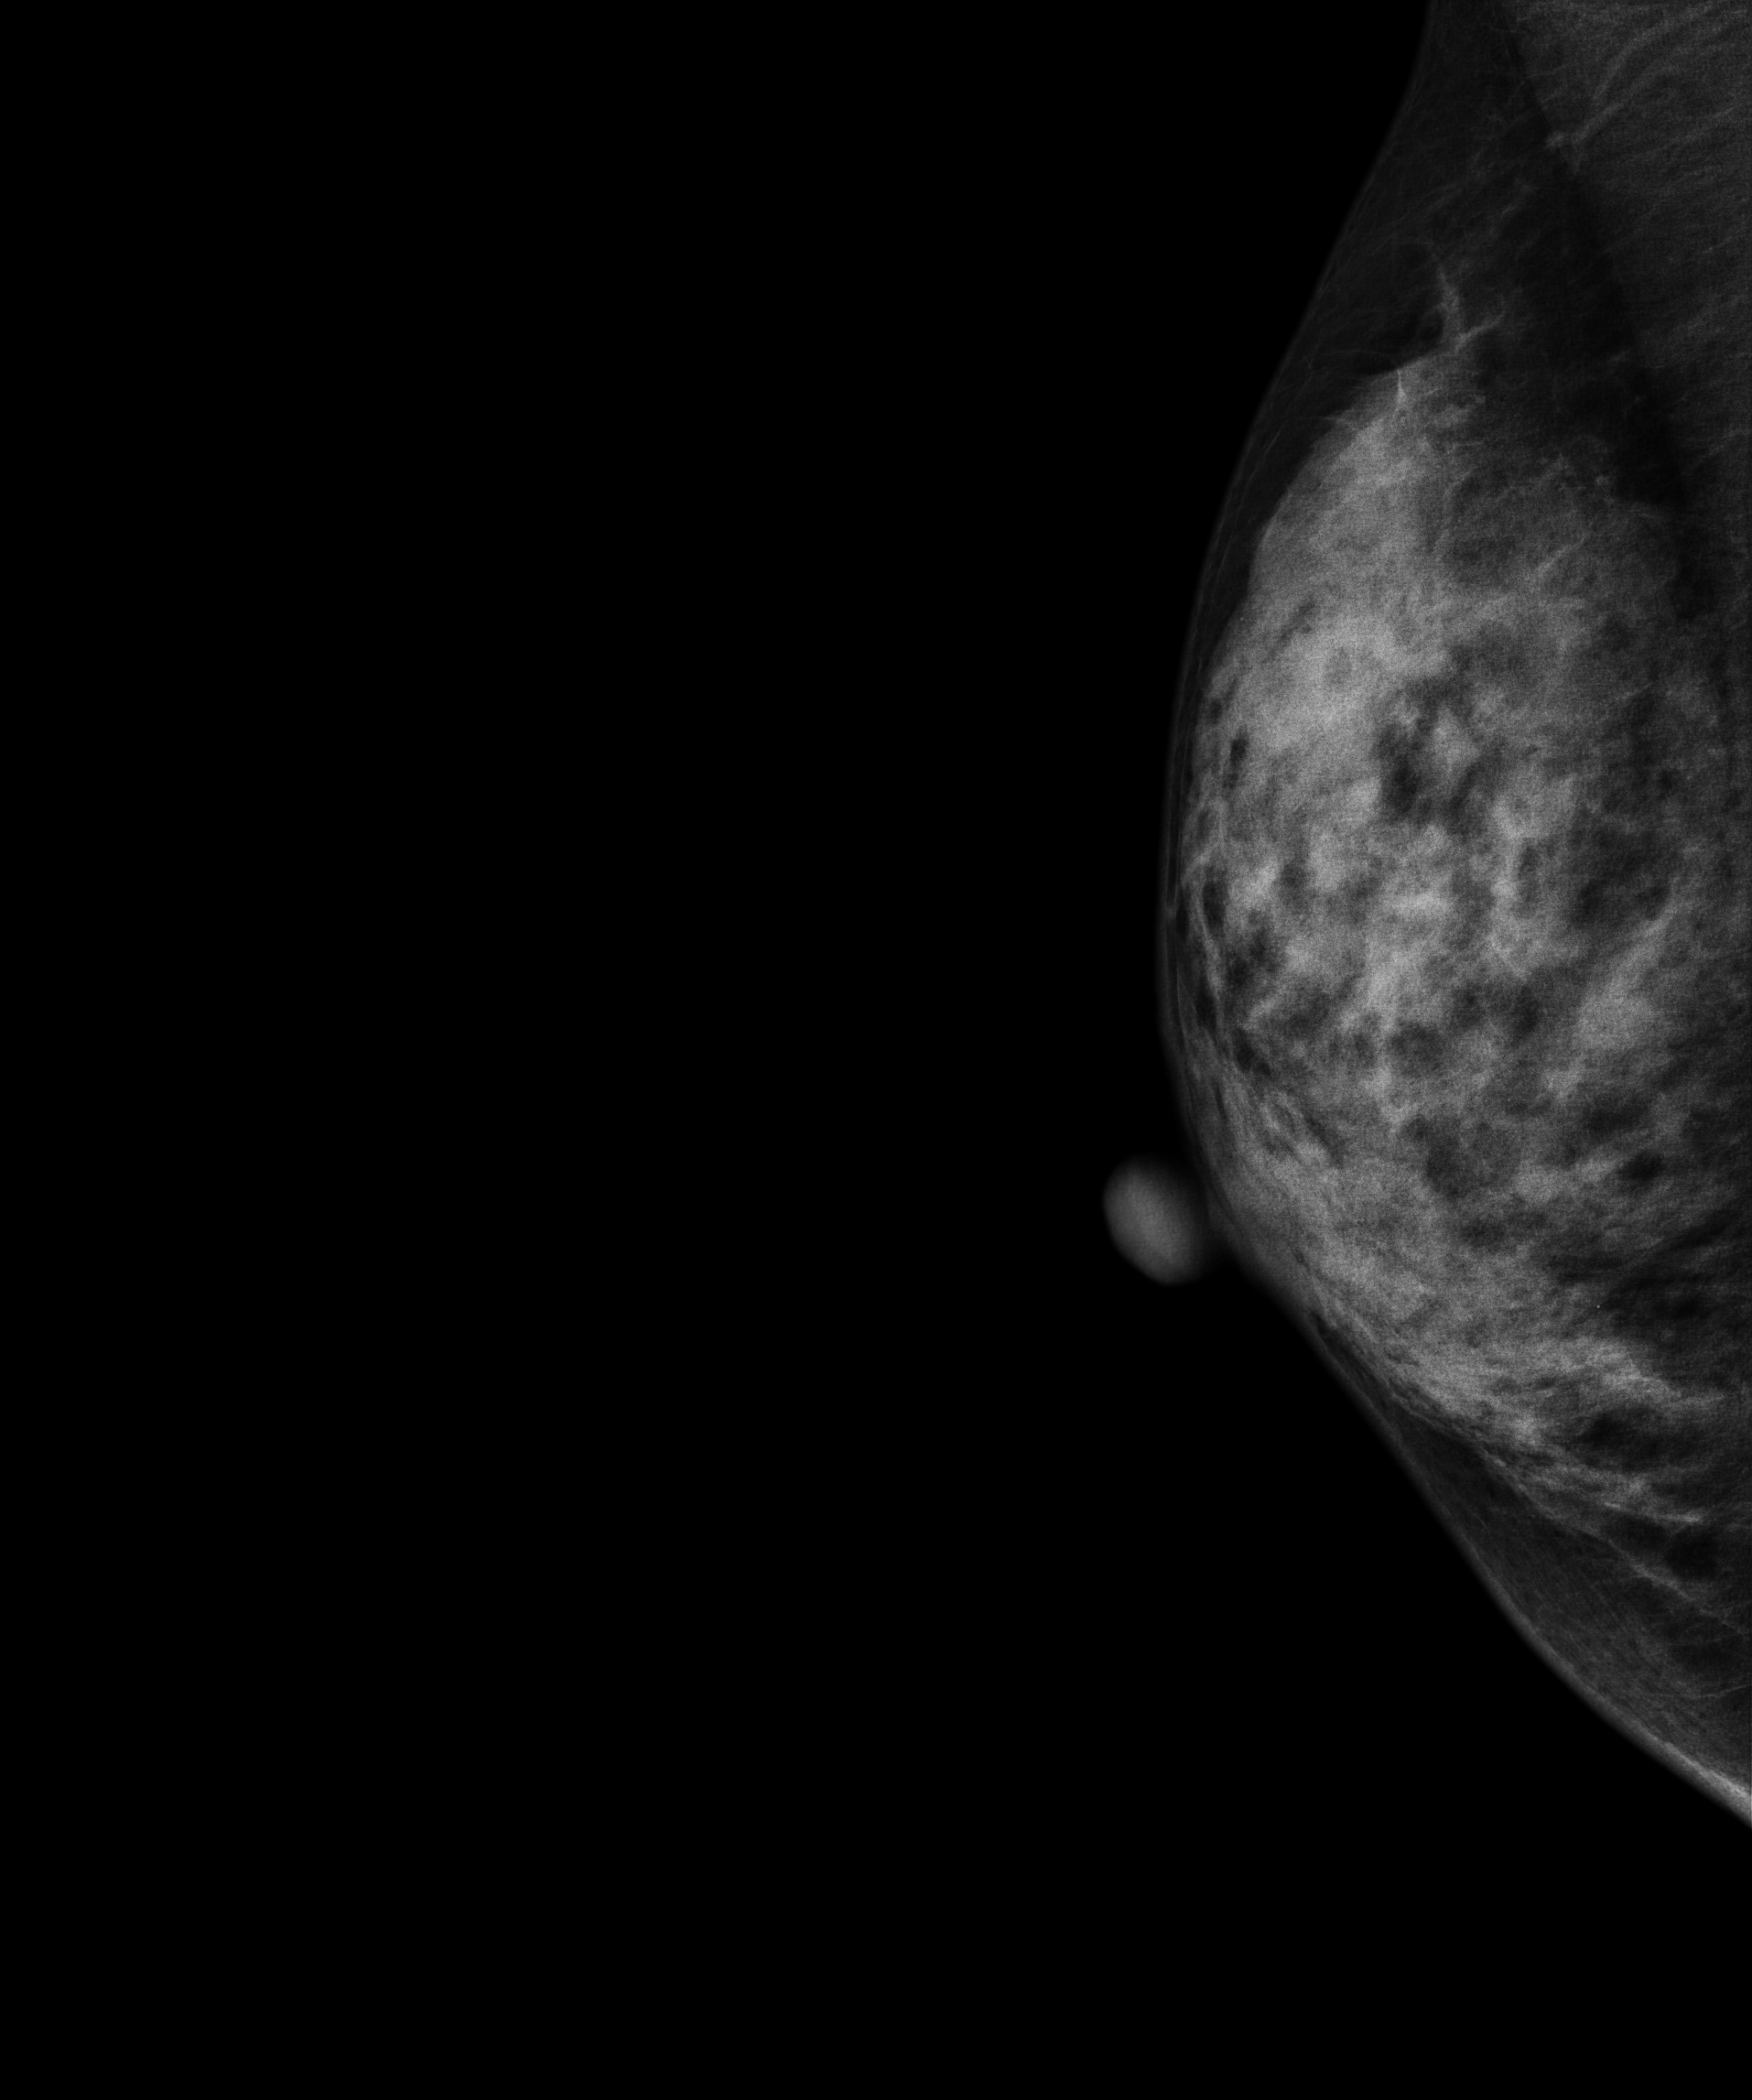
Mammogram, right breast, MLO view. 38 y/o patient.
Contralateral breast — no documented abnormality on this side.